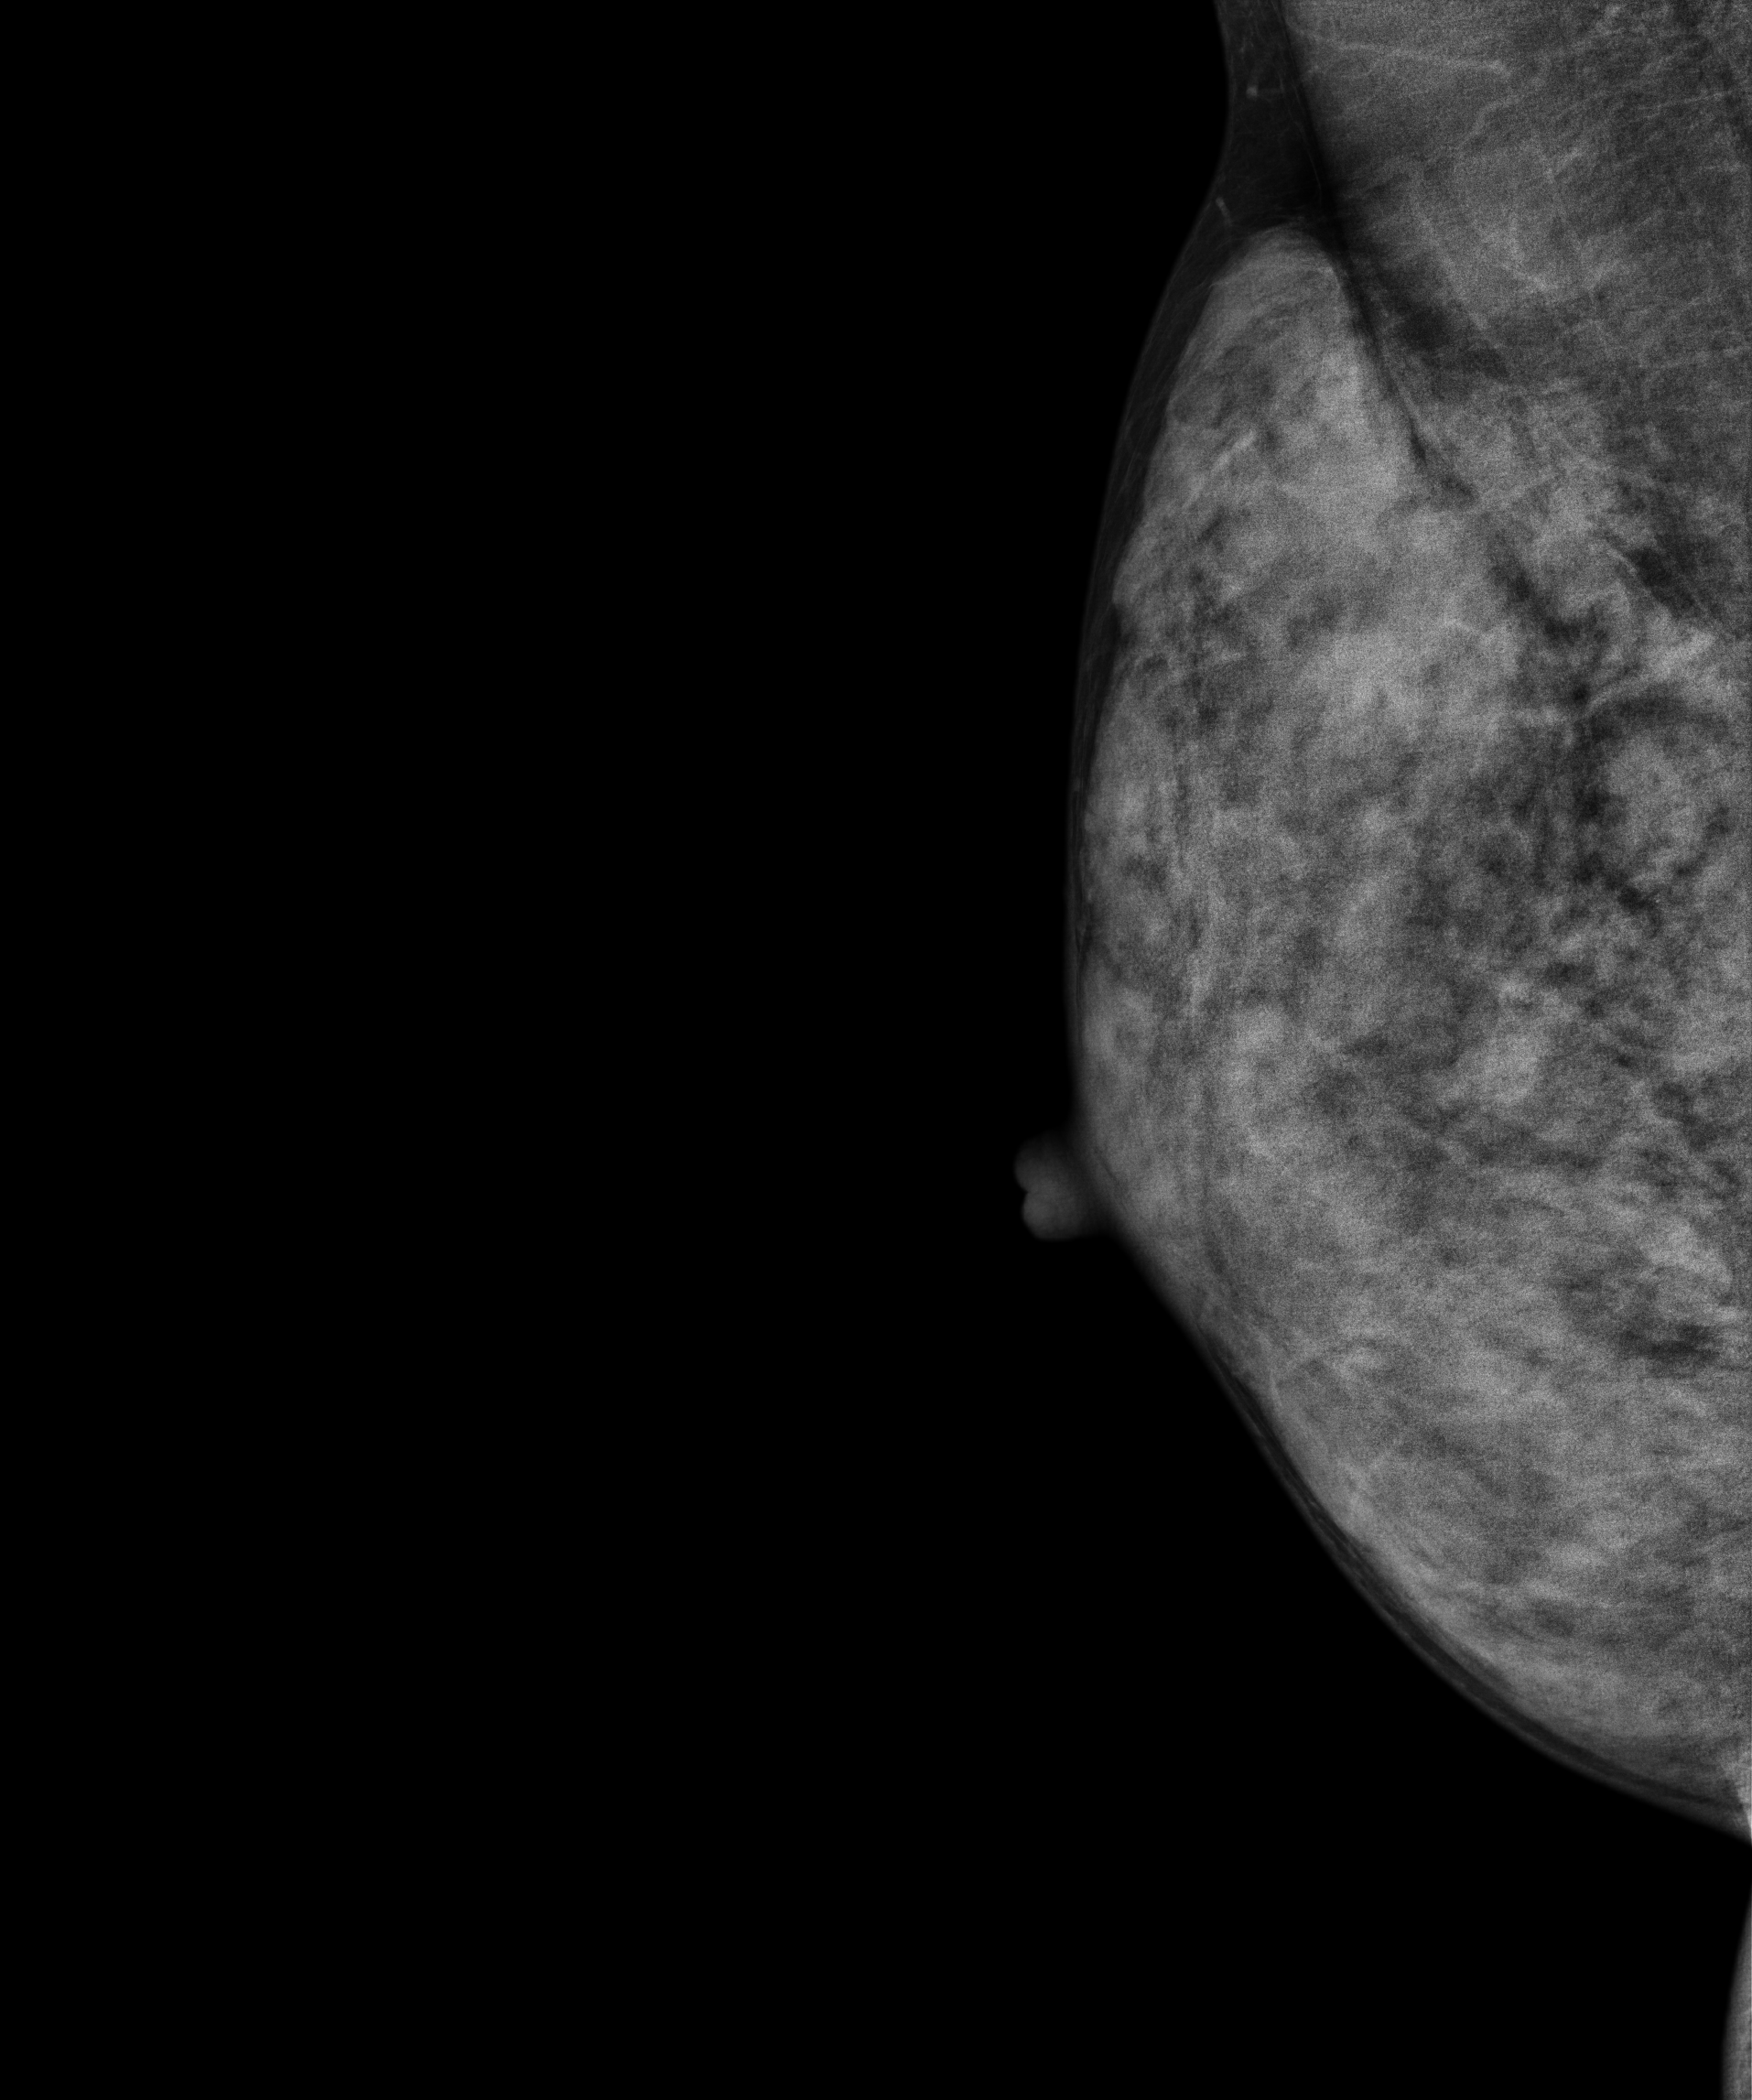
Mammogram, right breast, MLO view. 32 y/o patient.
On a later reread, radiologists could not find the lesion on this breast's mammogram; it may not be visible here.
This breast has a mass, pathology-confirmed benign.